Mammogram, right breast, MLO view. 44-year-old patient.
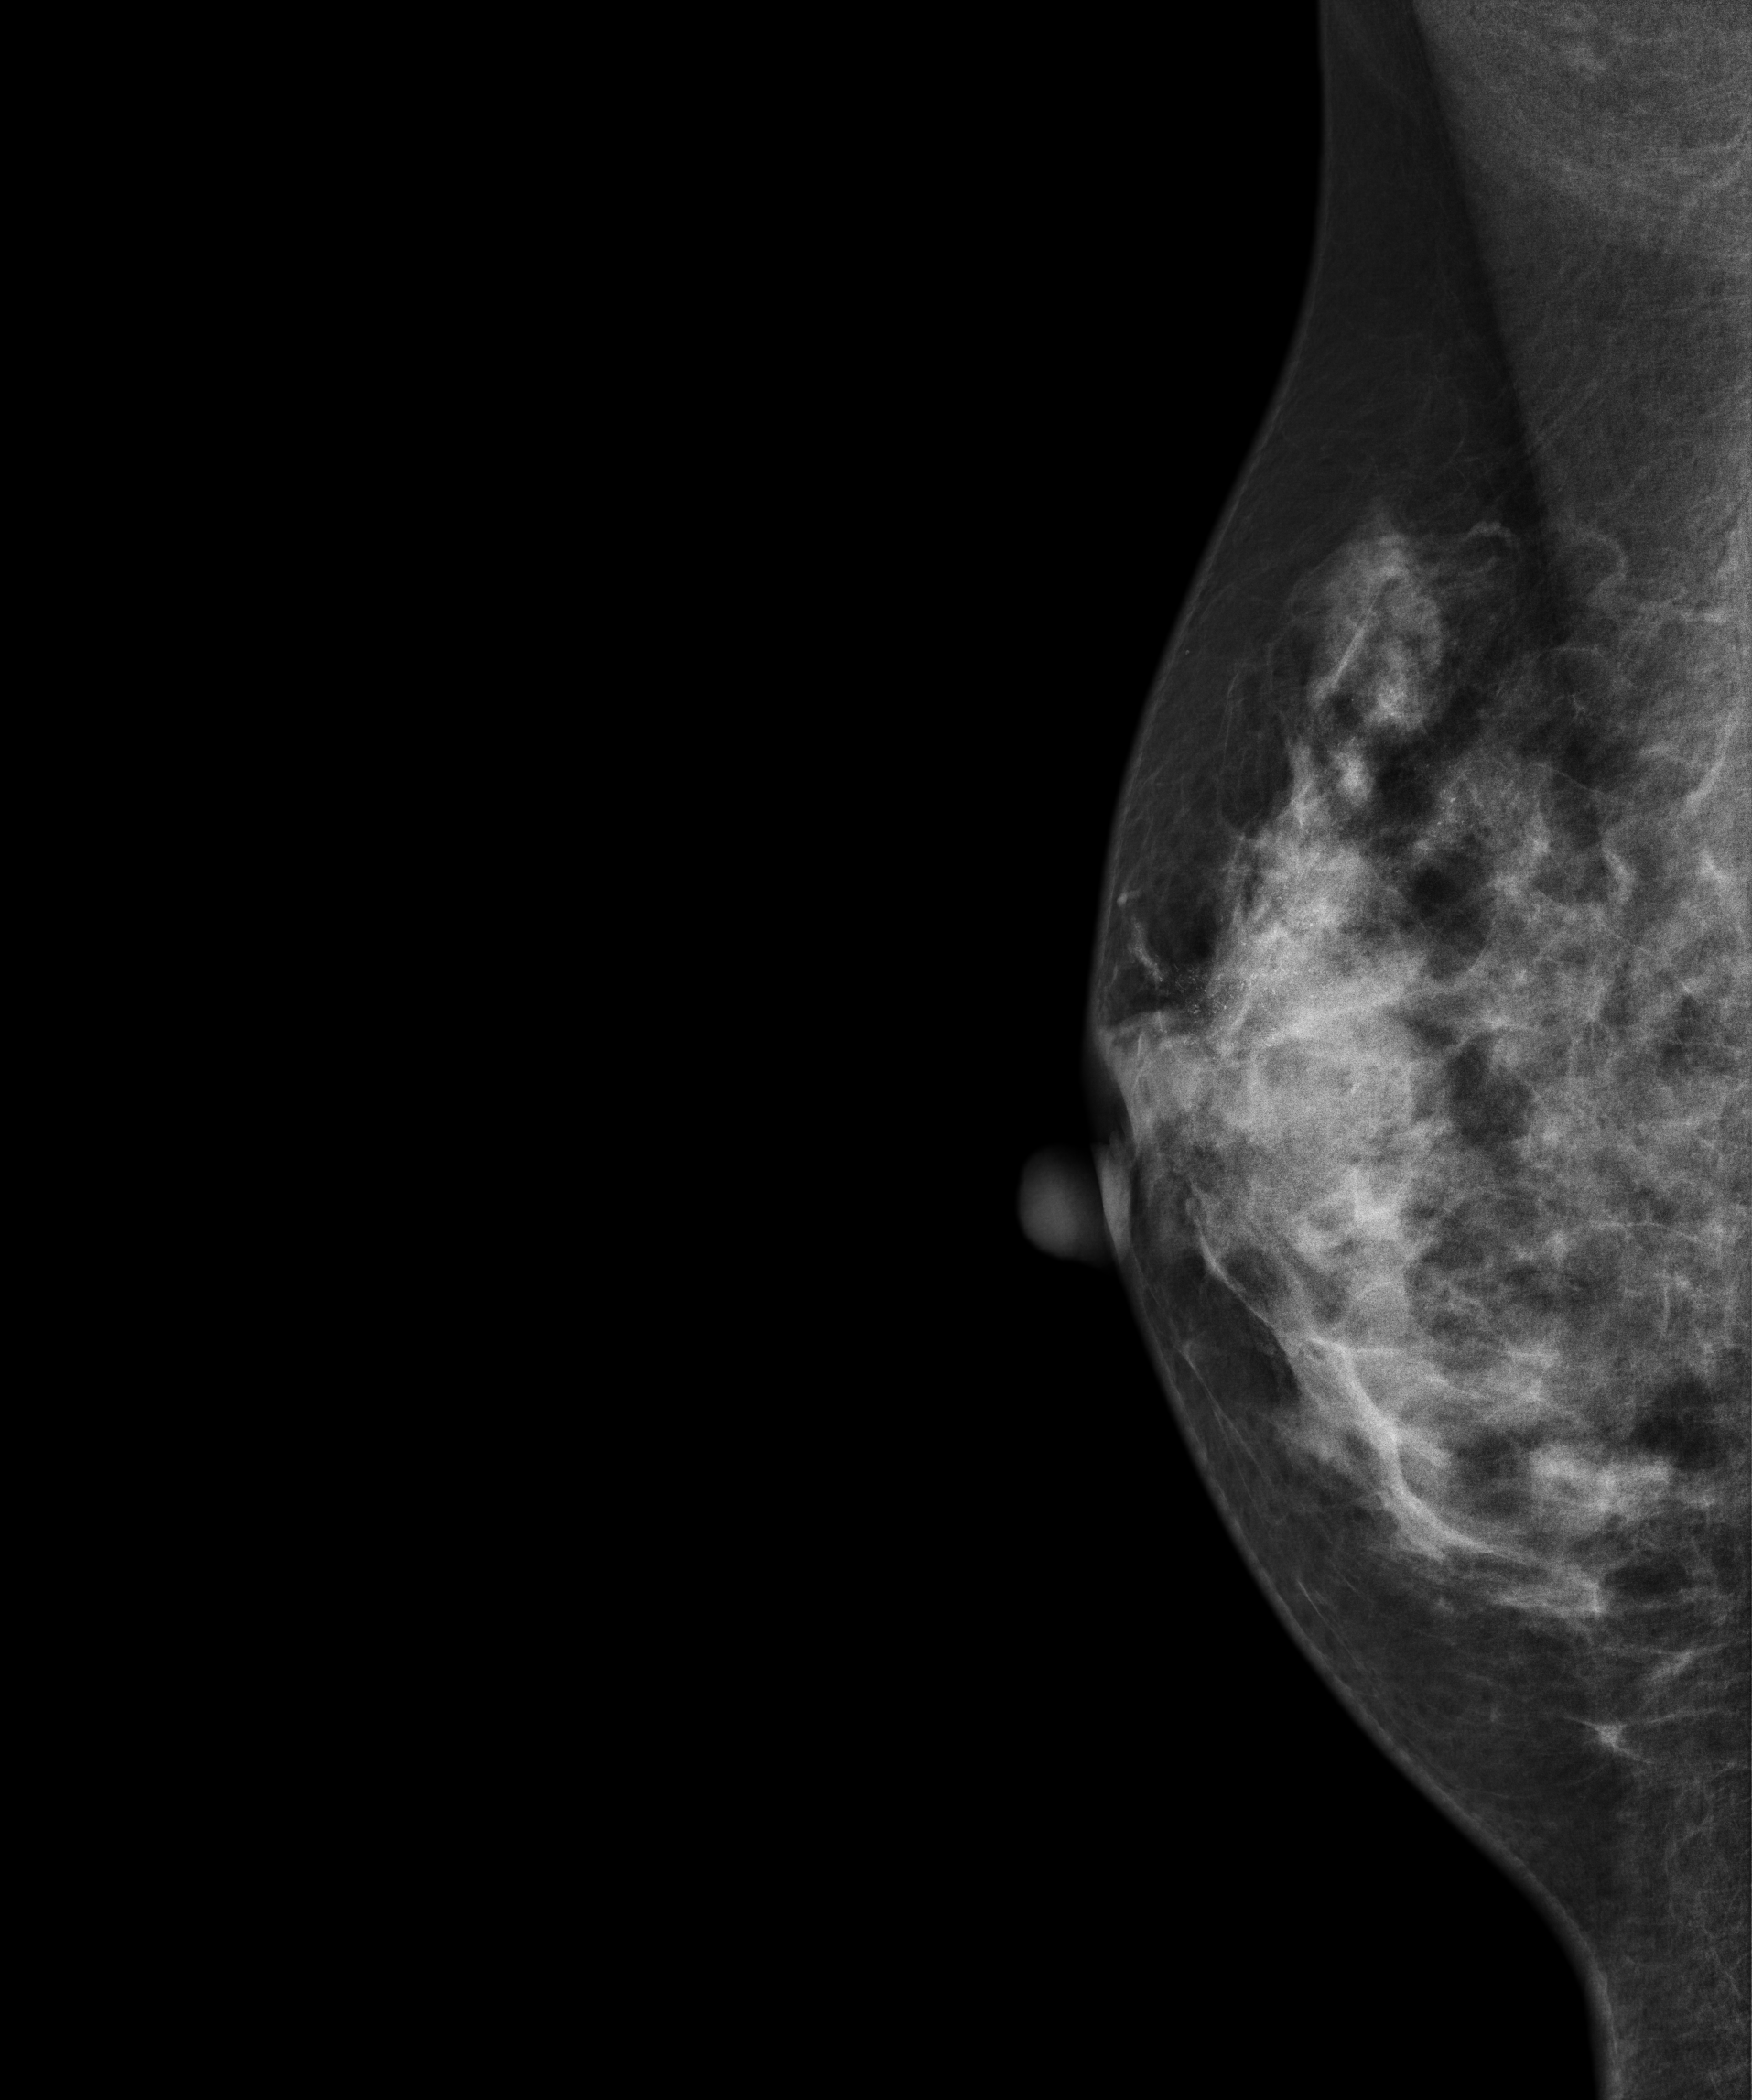
This breast has a mass and calcifications, pathology-confirmed malignant. Molecular subtype: luminal B.